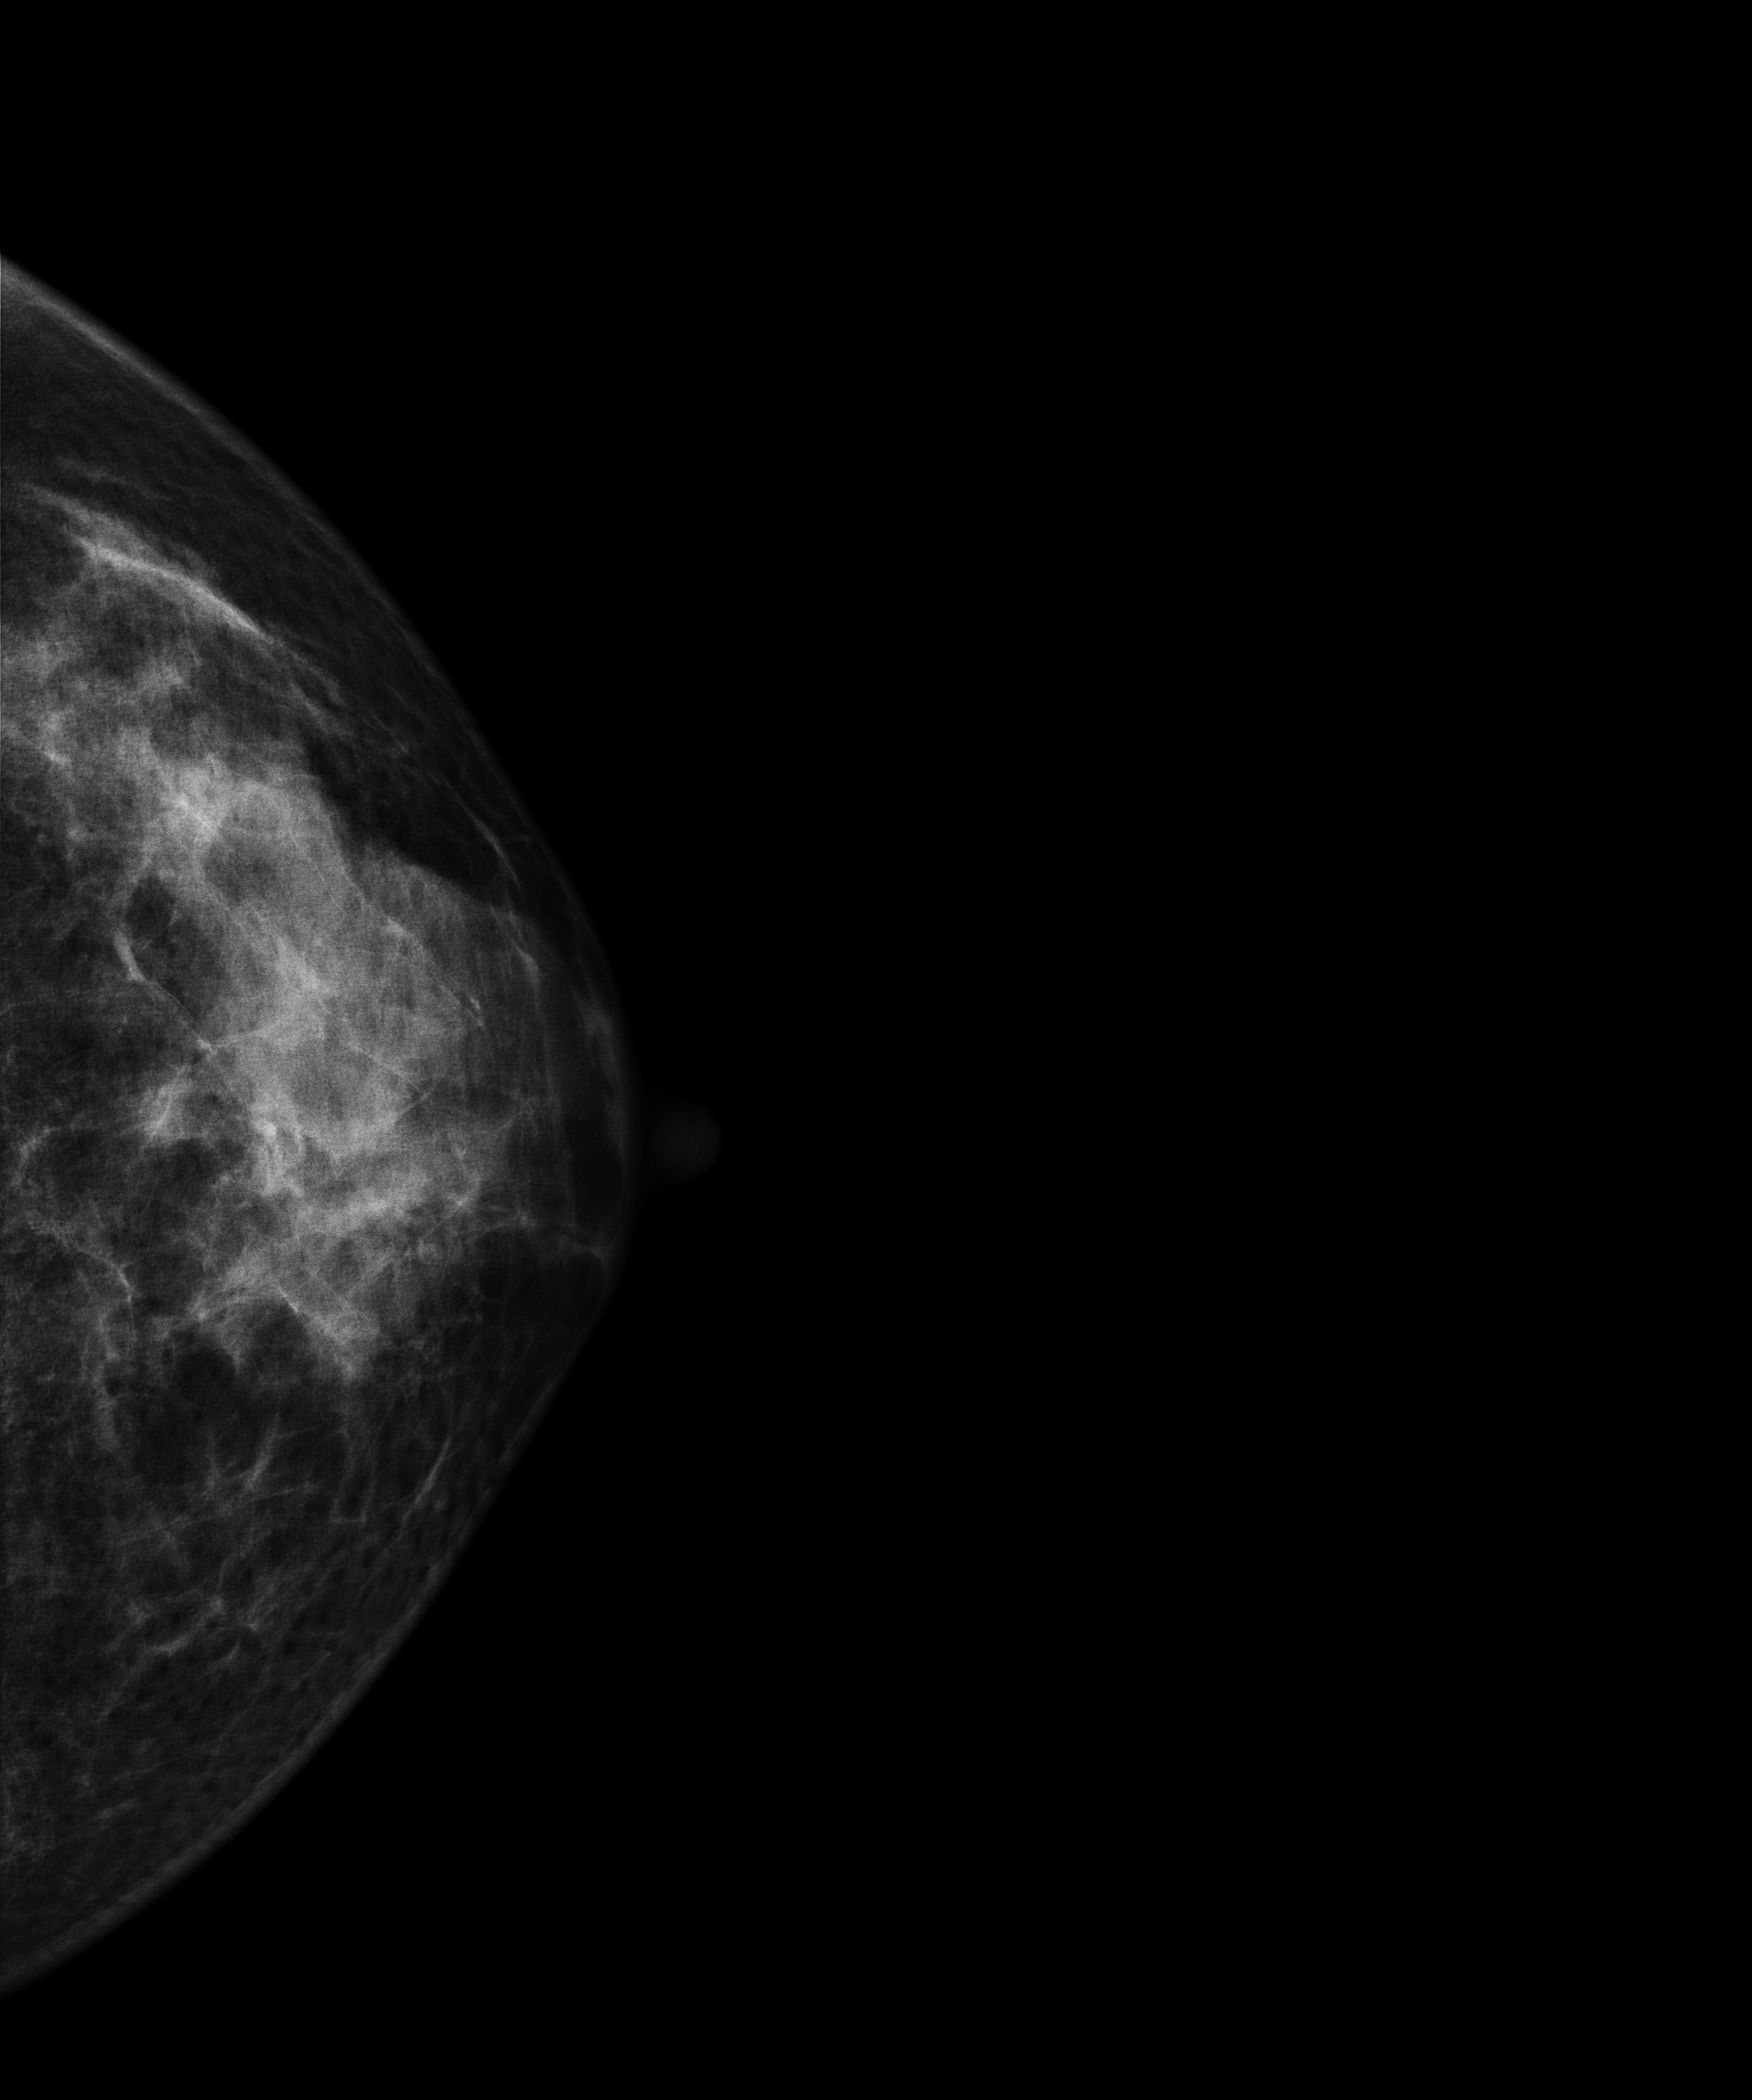
Mammogram — left CC. Patient age 51.
Contralateral breast — no documented abnormality on this side.